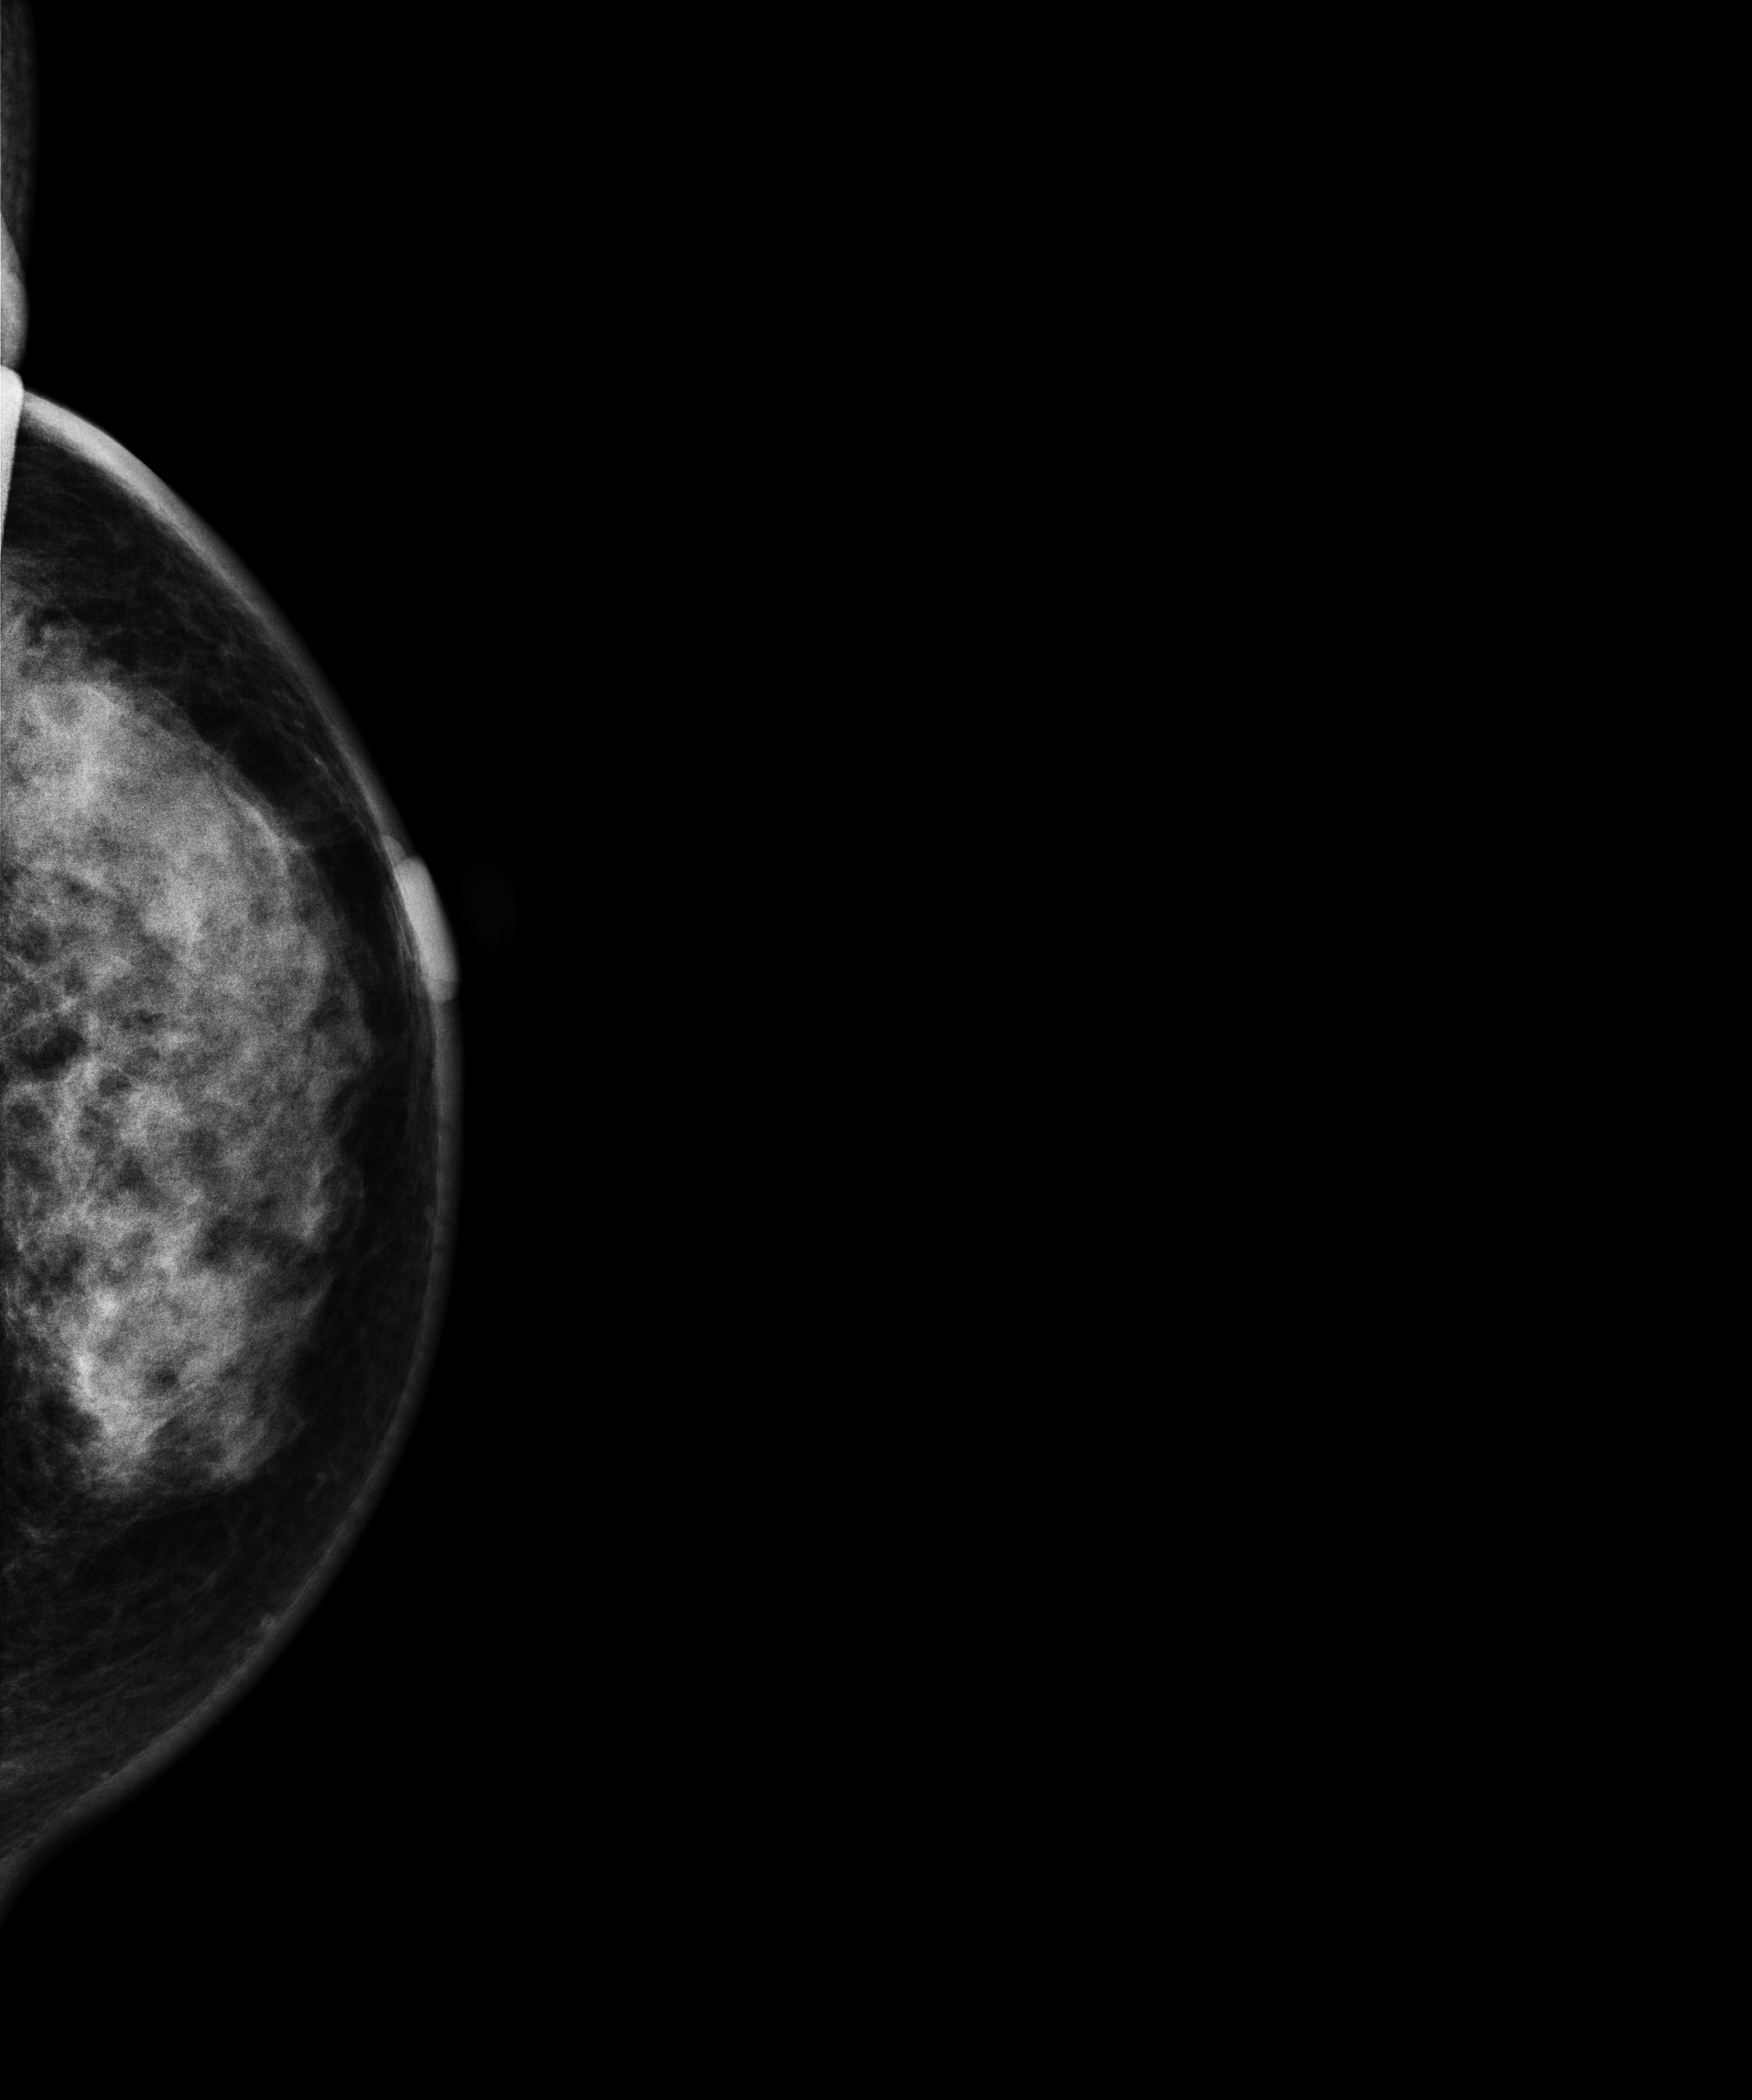
Mammogram — left CC. 40-year-old patient.
This breast has a mass, pathology-confirmed malignant. Molecular subtype: triple-negative.